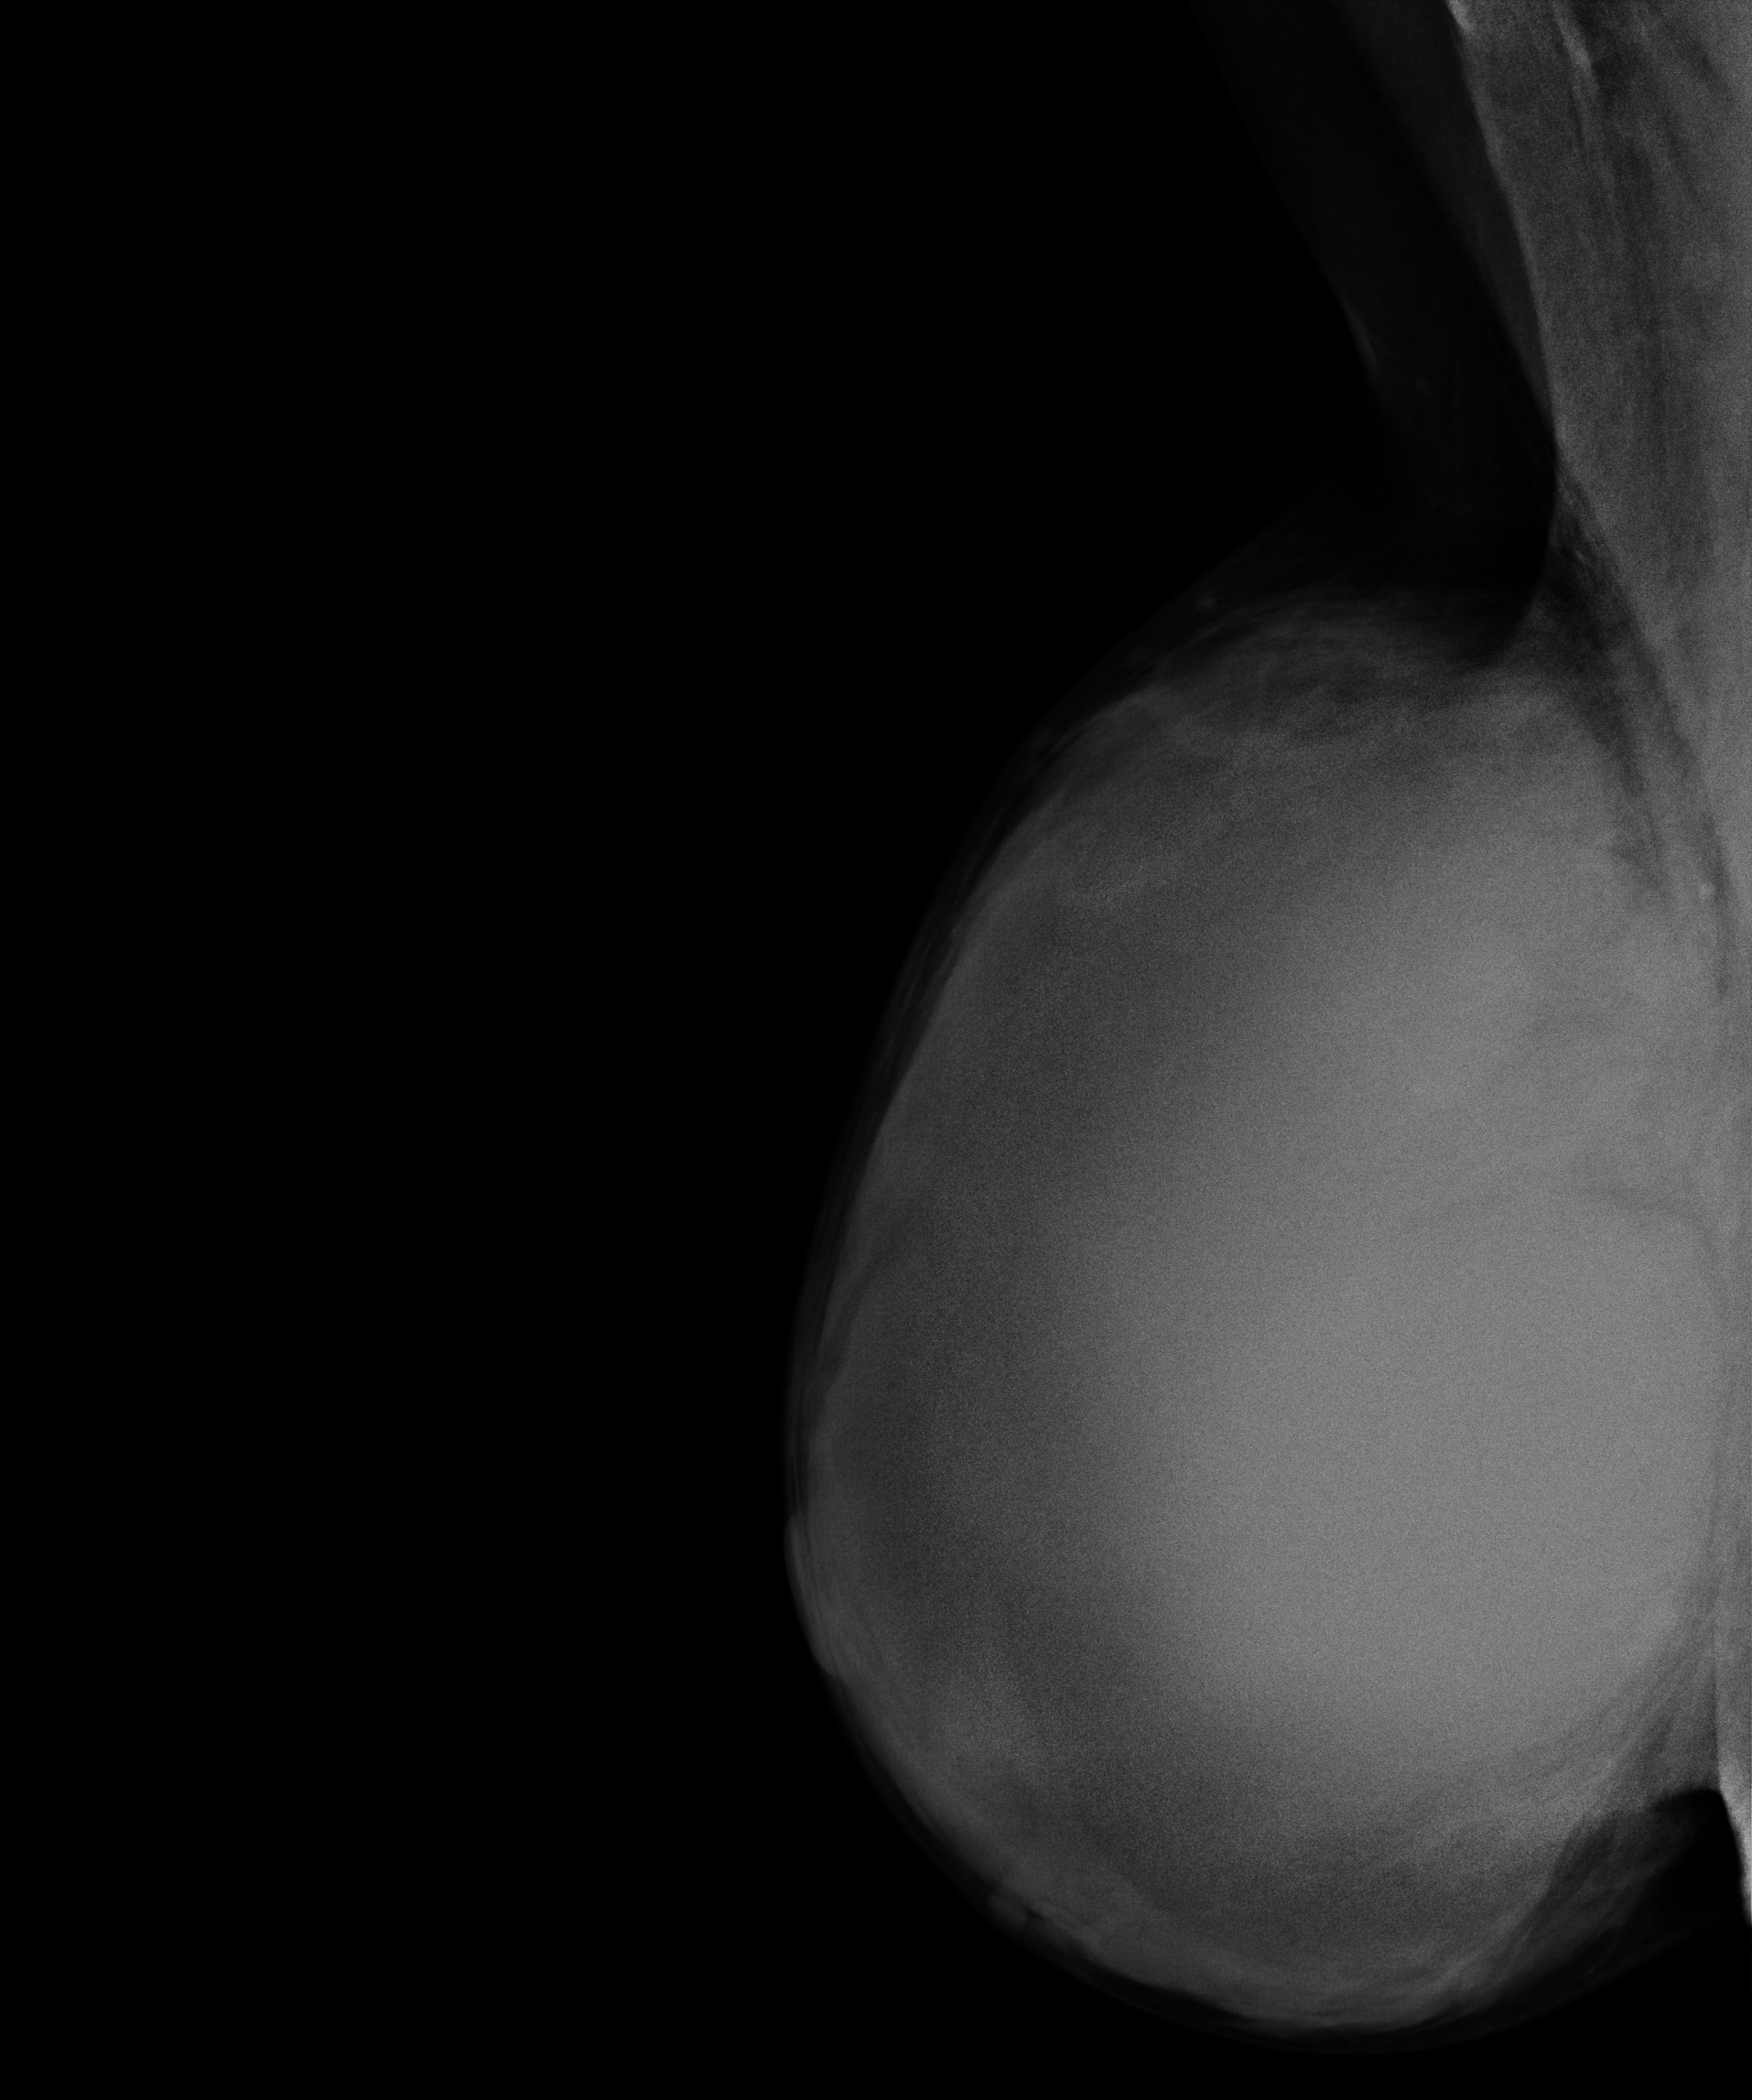
Right-breast mammogram, MLO. 41-year-old patient.
This breast has a mass, biopsy-proven malignant.